MLO mammogram of the right breast. 40-year-old patient.
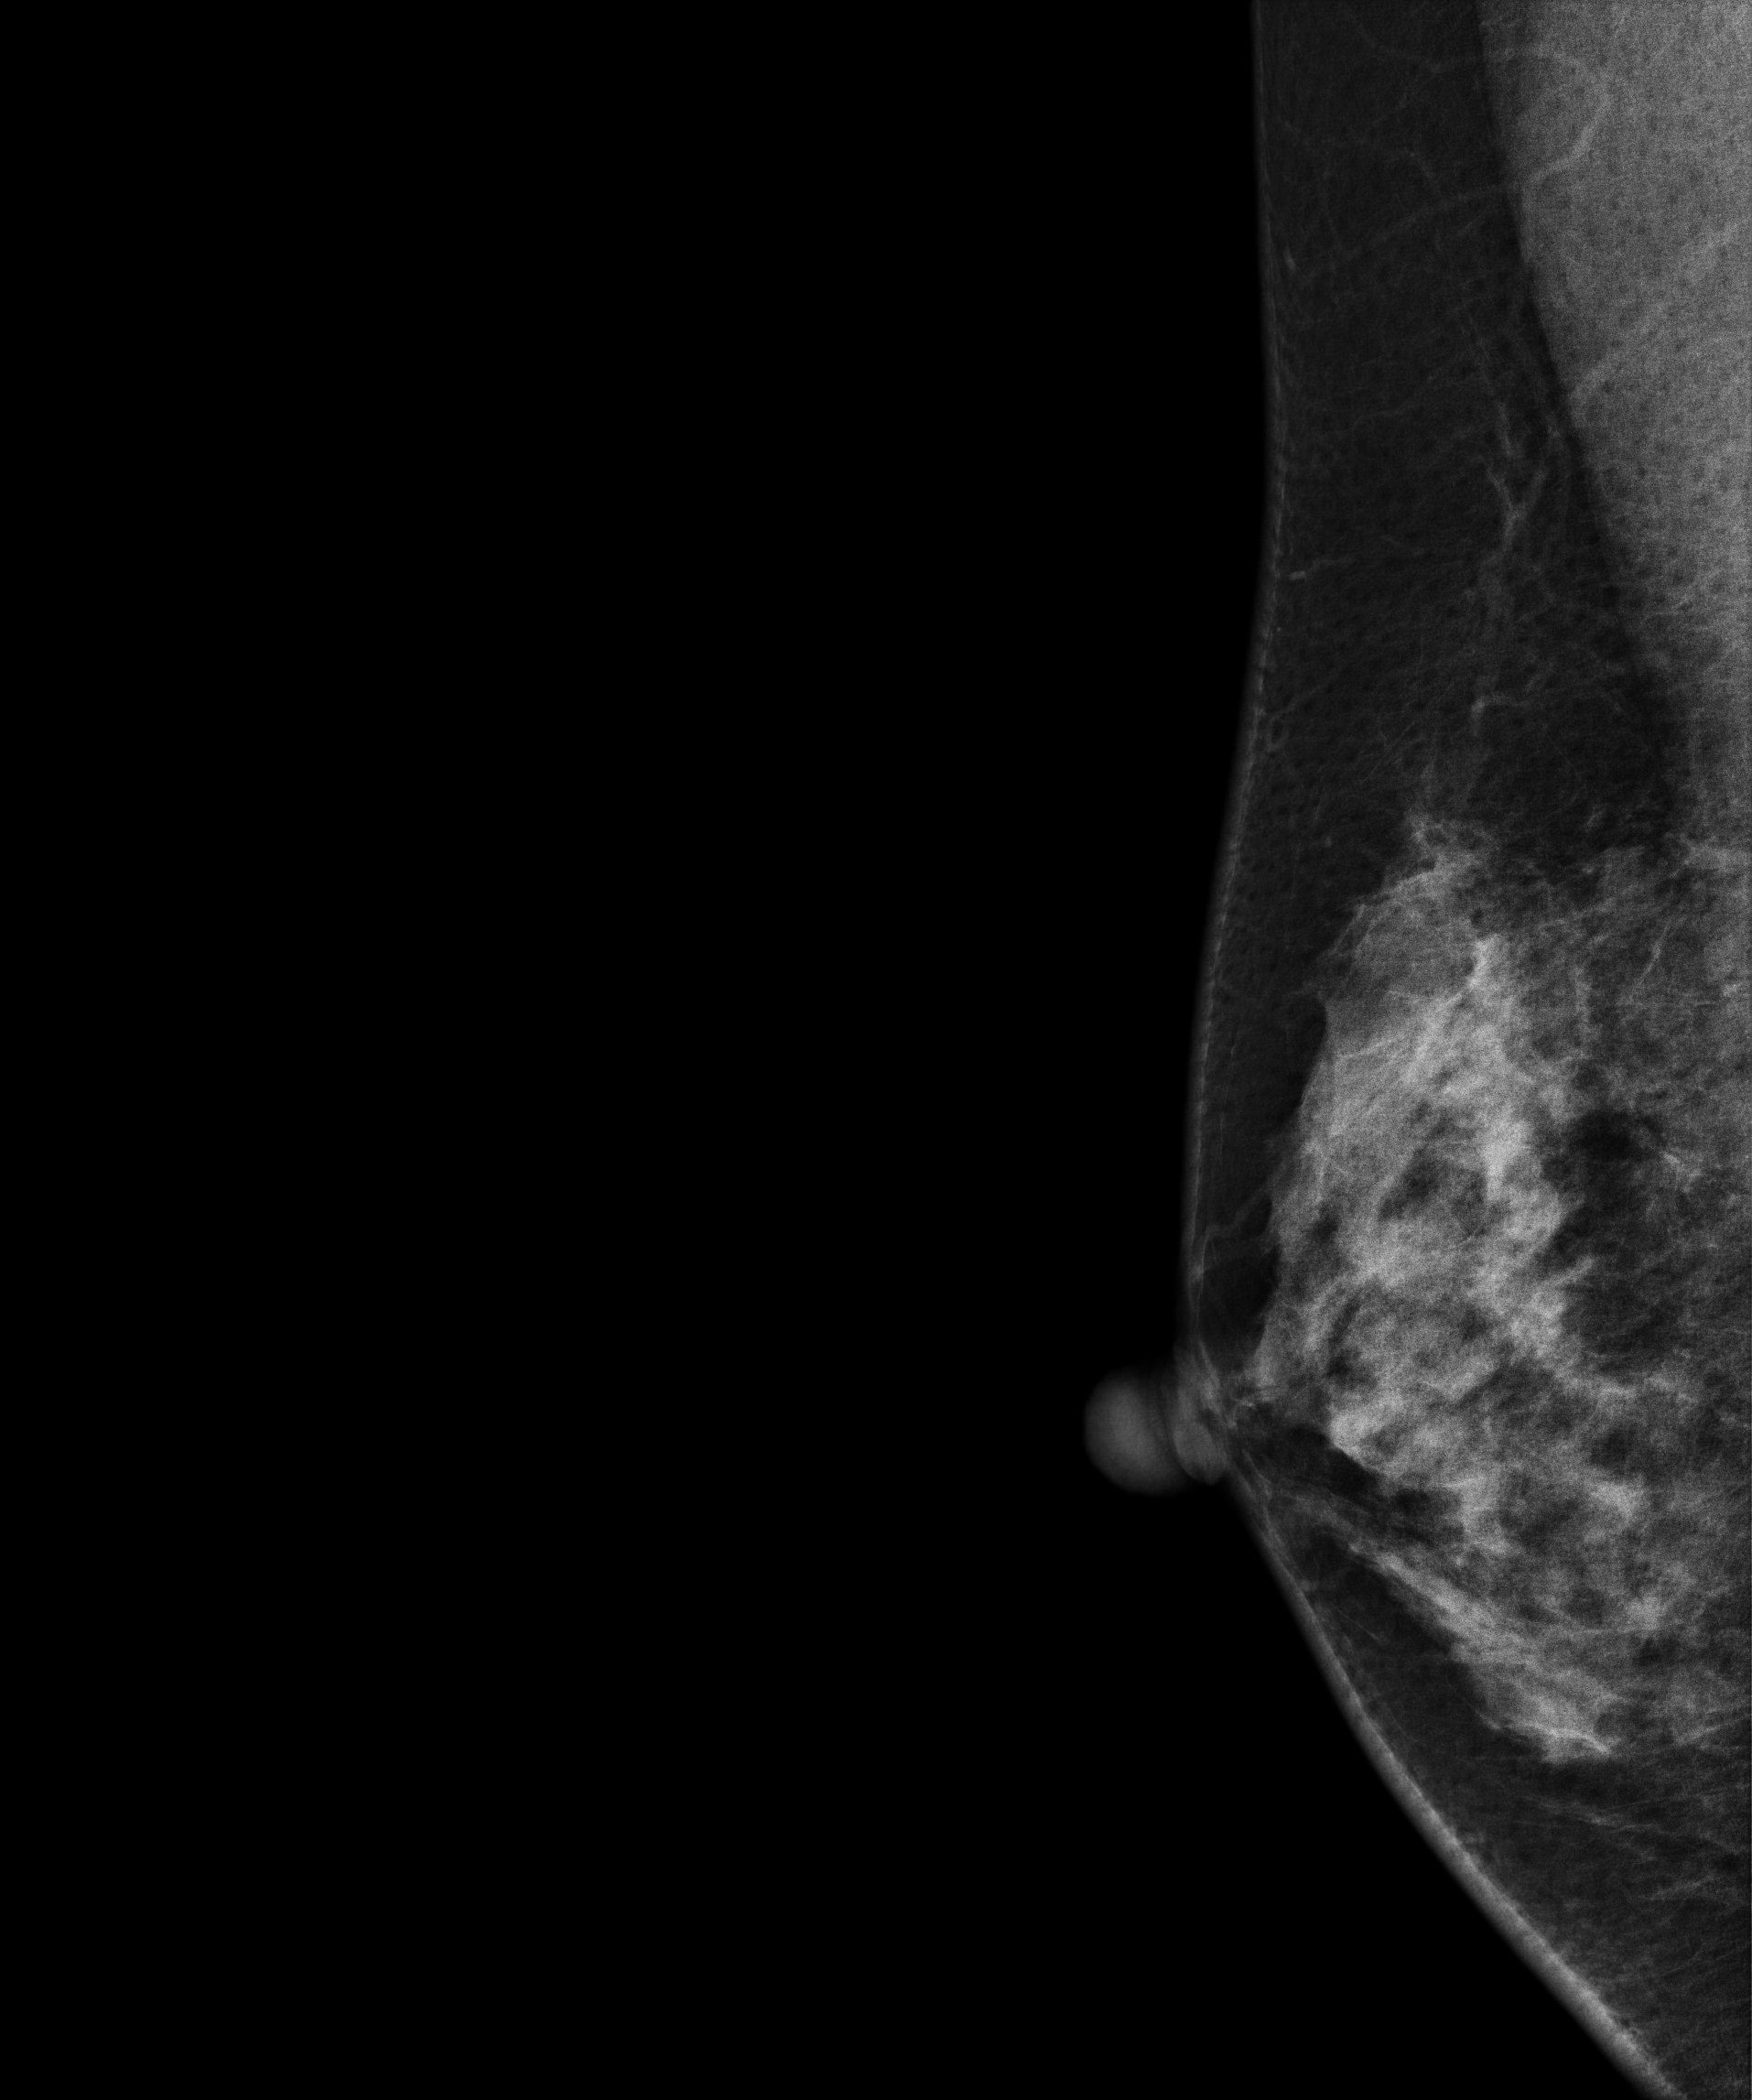
Contralateral breast — no documented abnormality on this side.